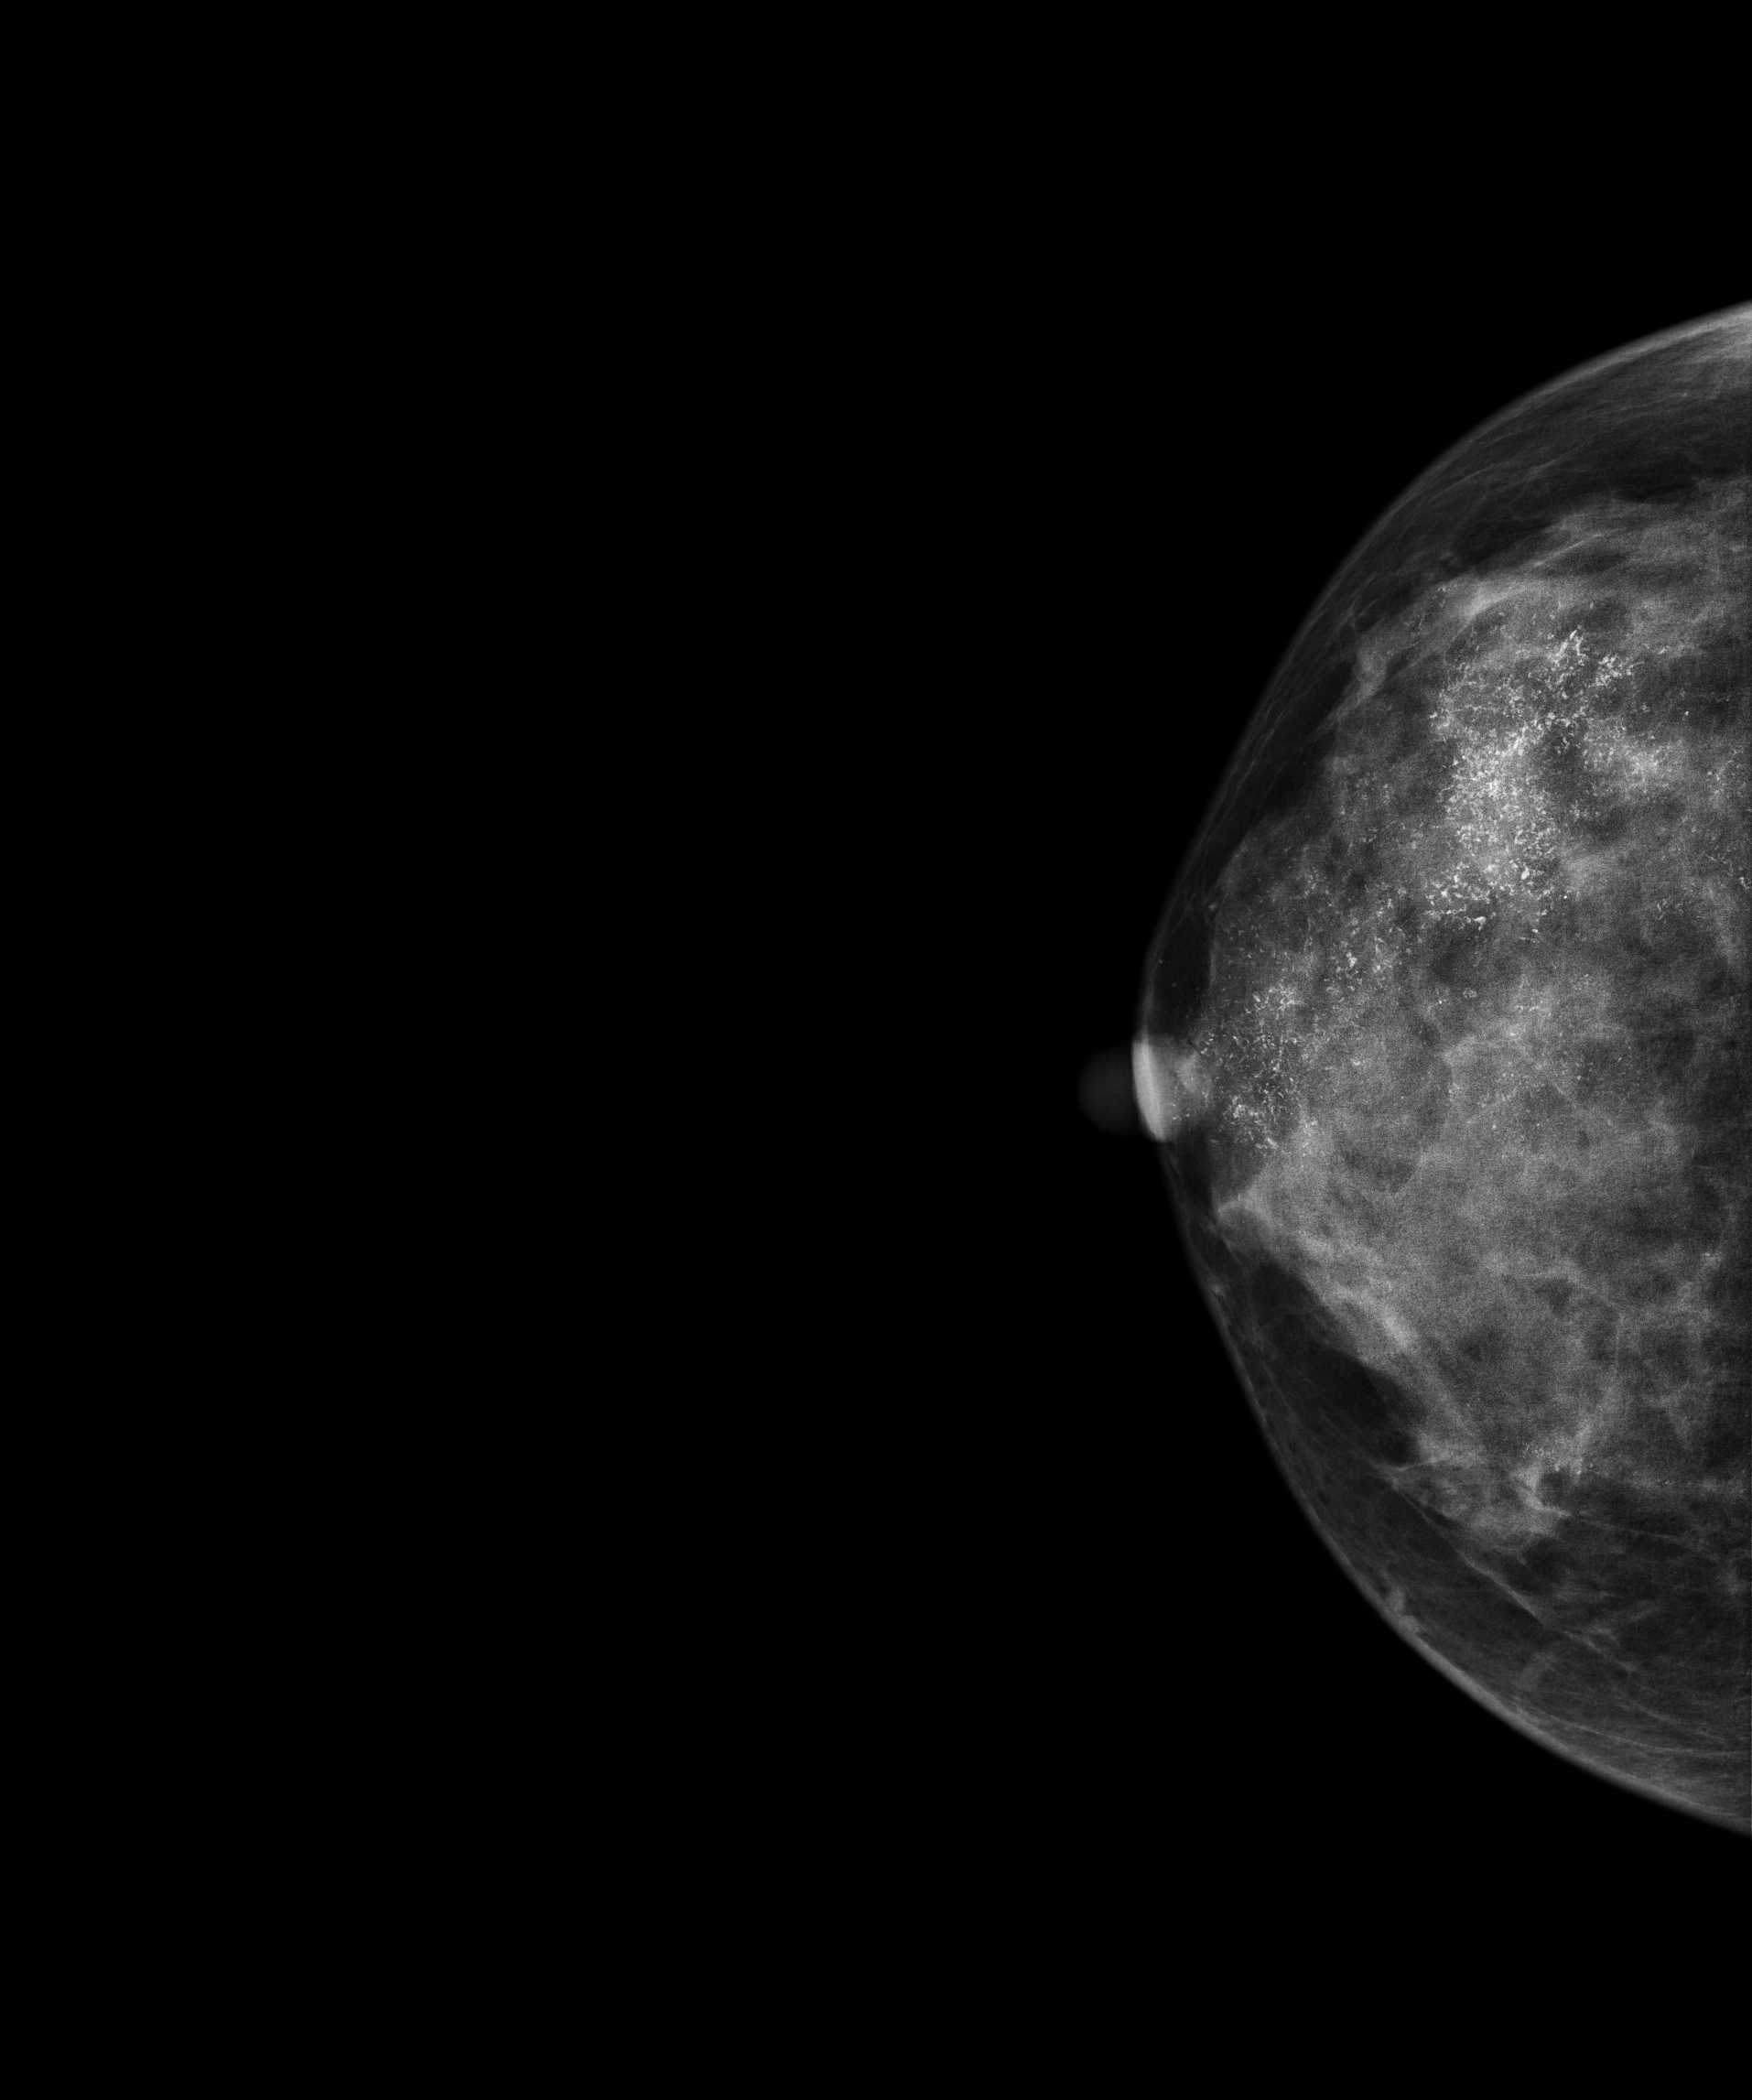
Mammogram, right breast, cranio-caudal view. Patient age 44.
This breast has calcifications, biopsy-confirmed malignant.